Right-breast mammogram, medio-lateral oblique. Patient age 52.
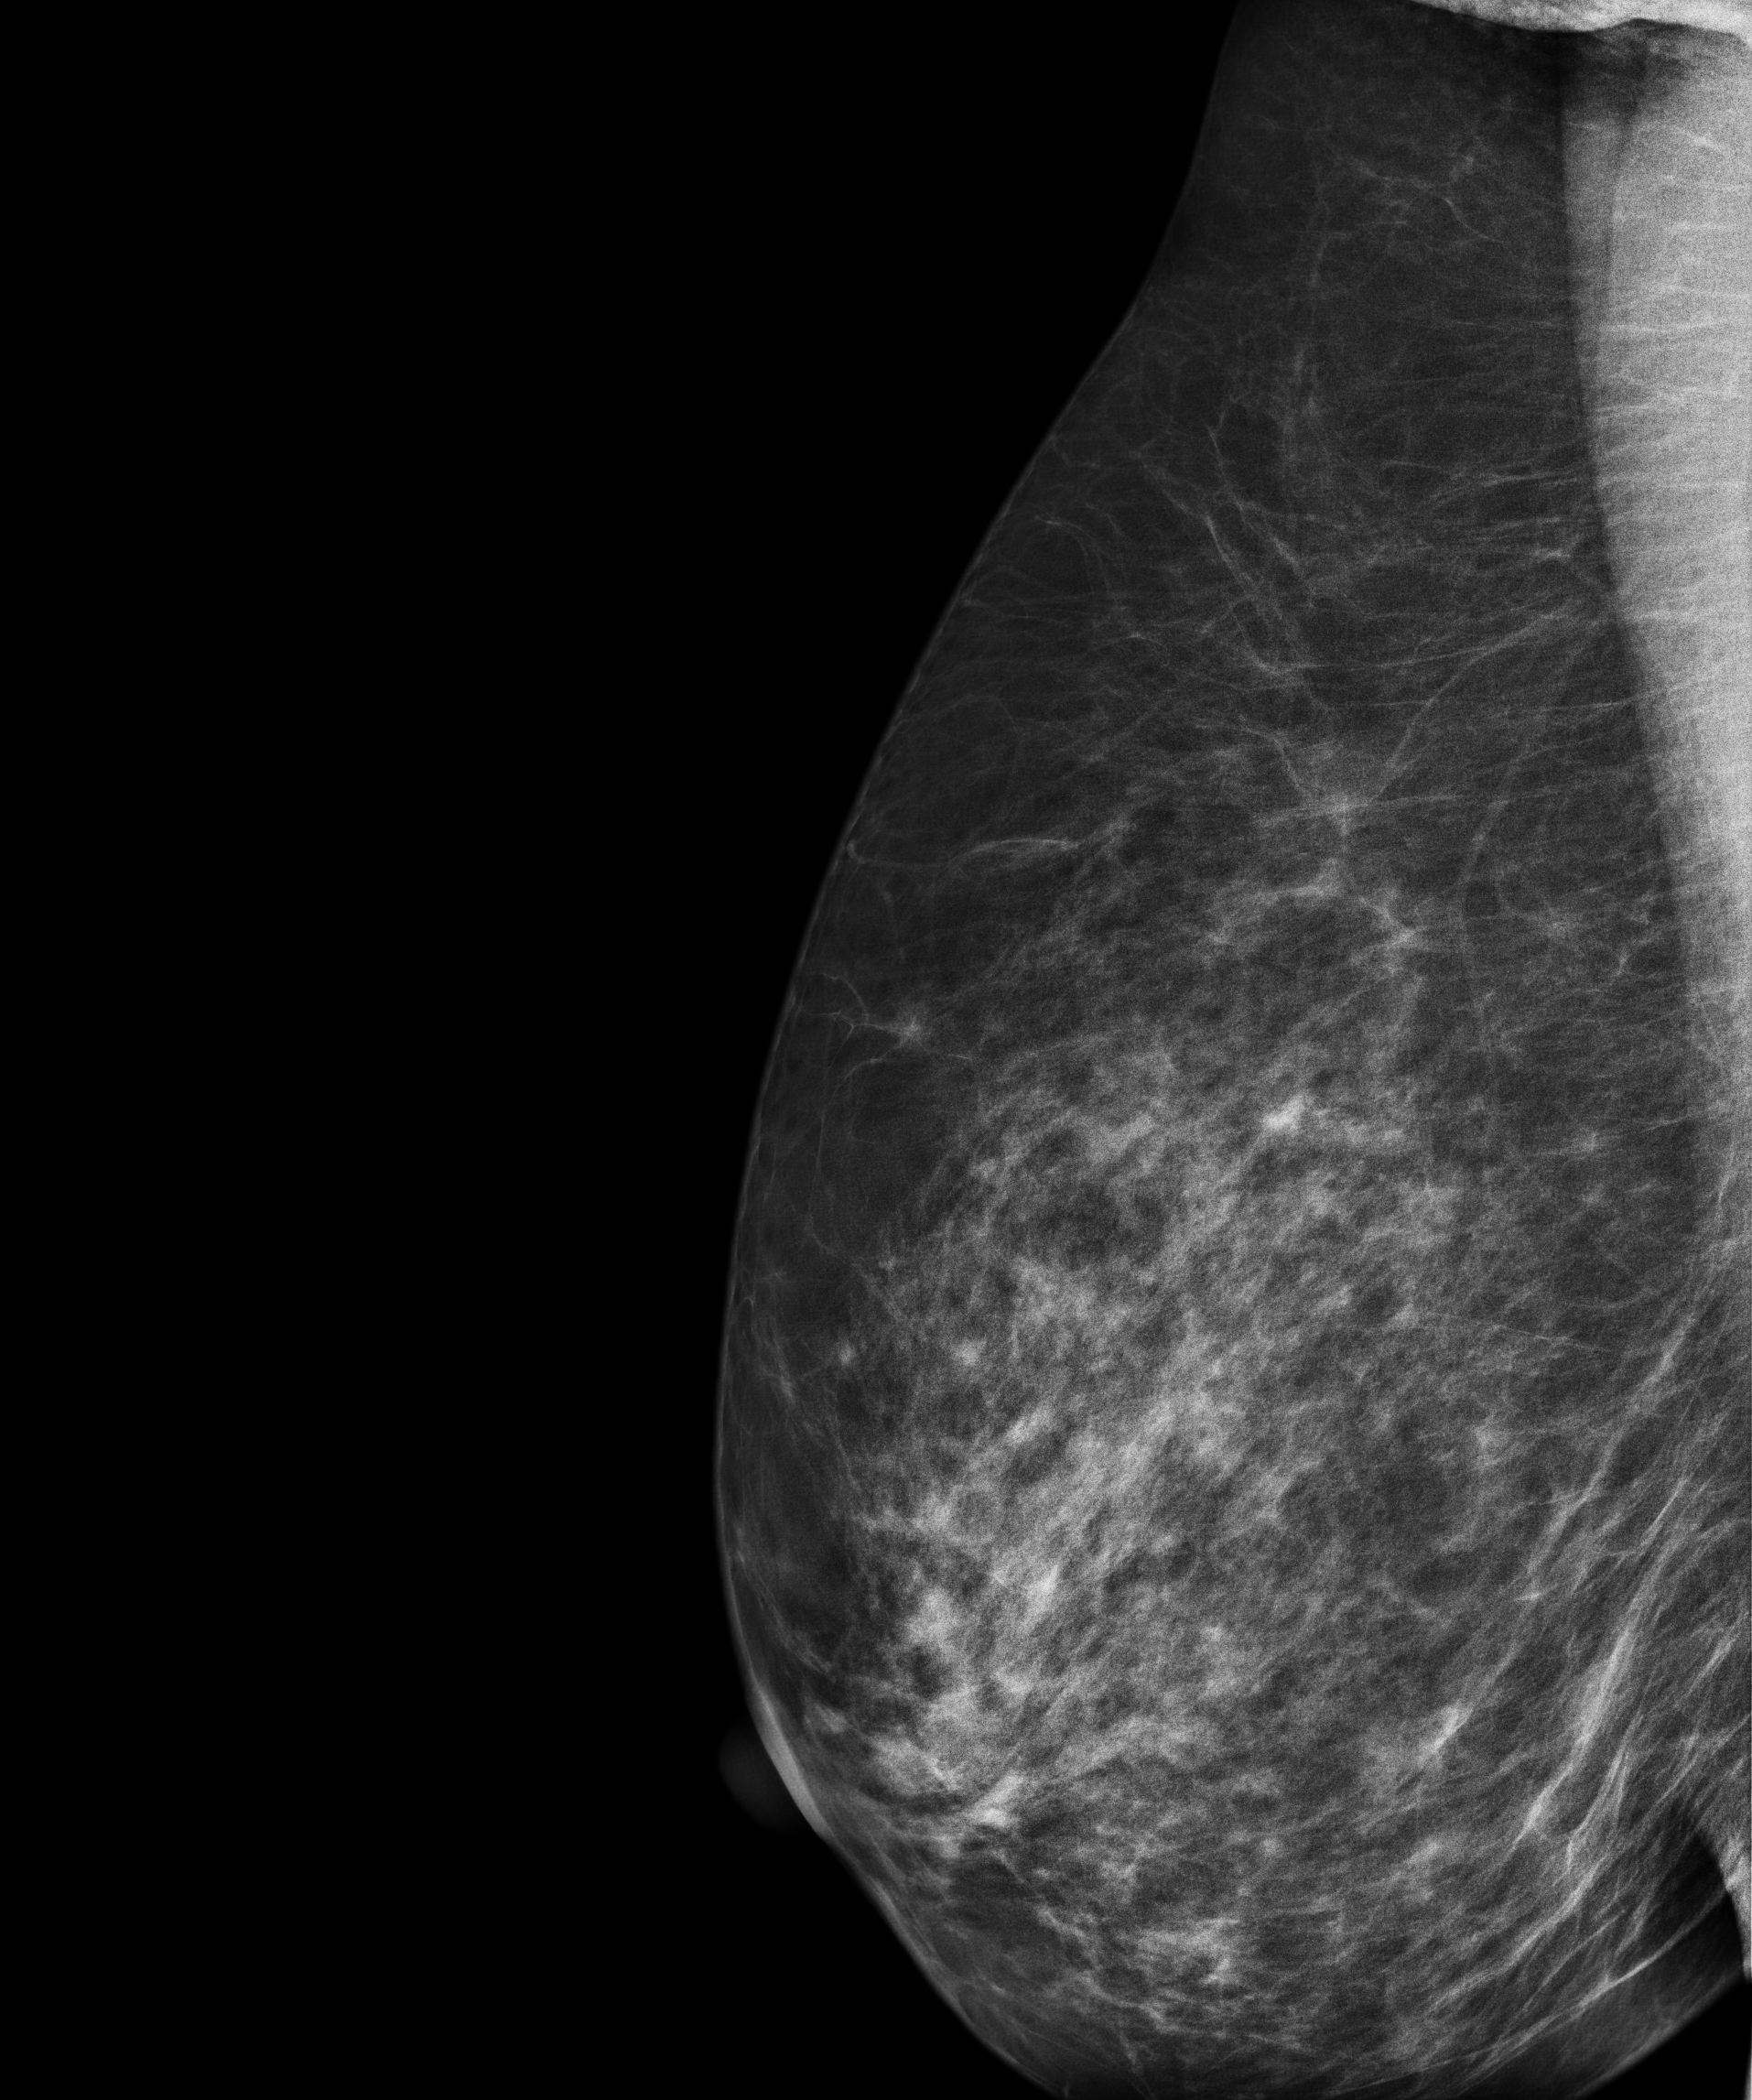
Contralateral breast — no documented abnormality on this side.